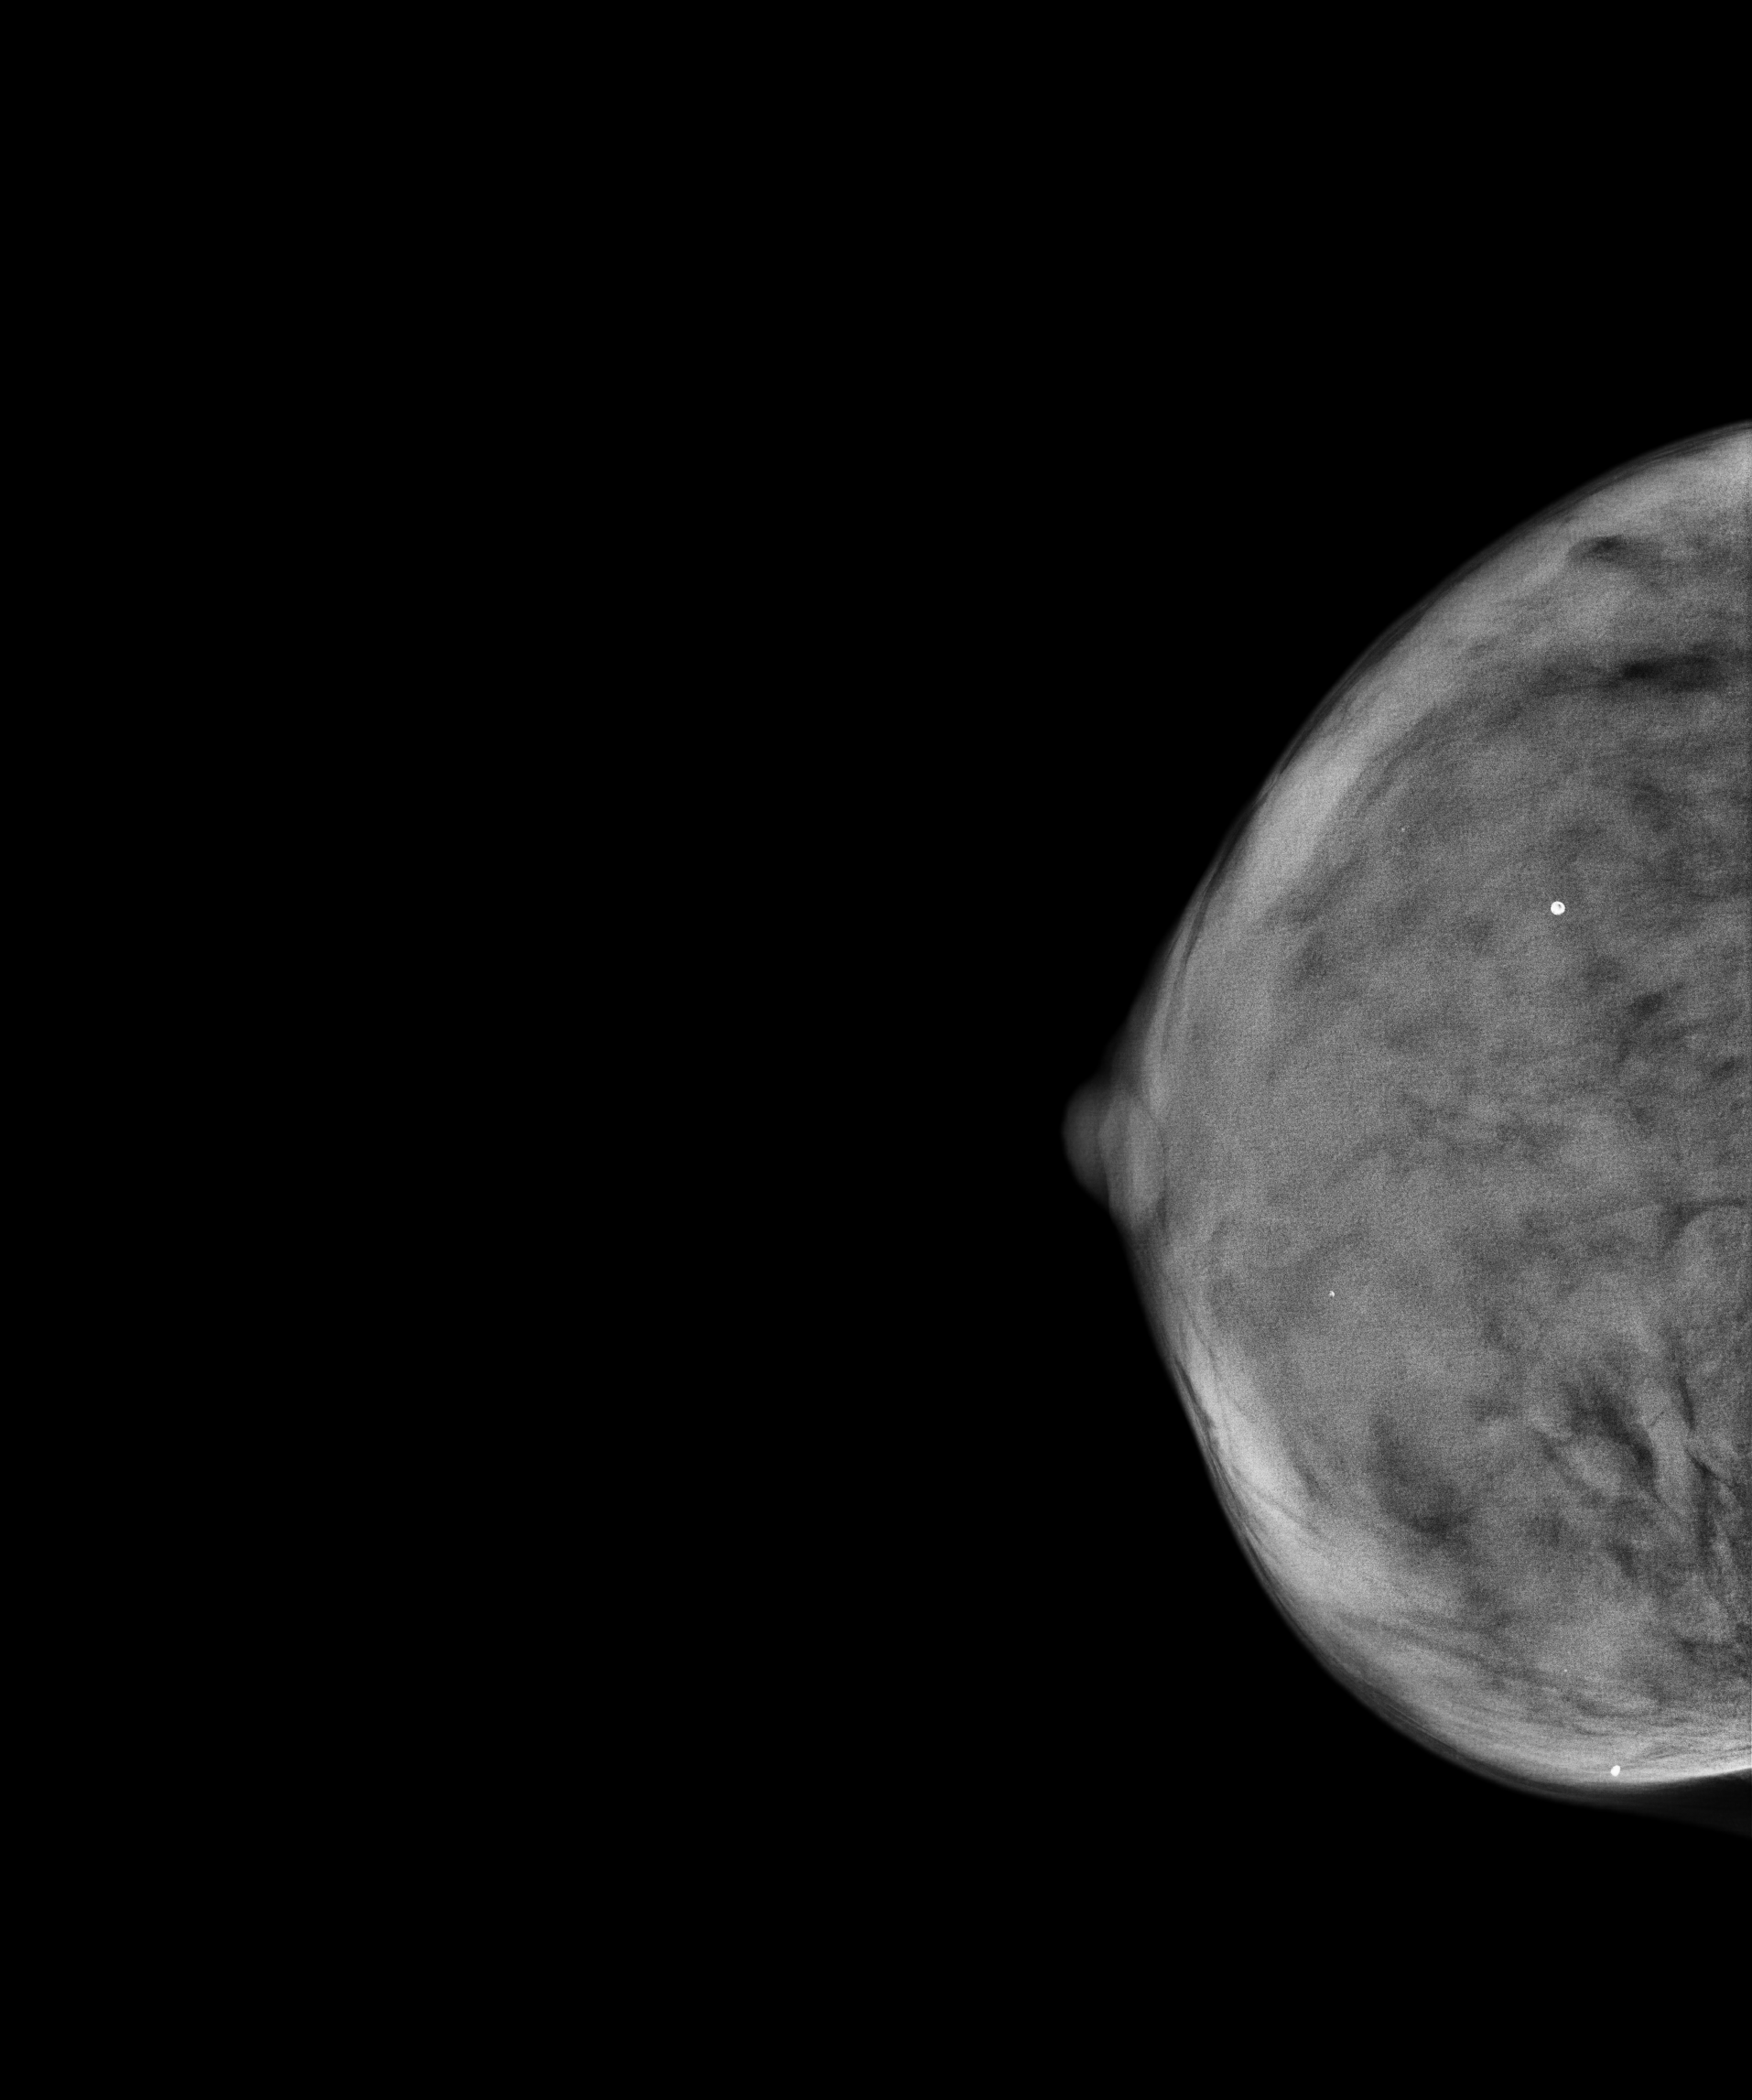
CC mammogram of the right breast. Patient age 46.
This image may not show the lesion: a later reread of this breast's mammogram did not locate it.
This breast has calcifications, biopsy-confirmed benign.